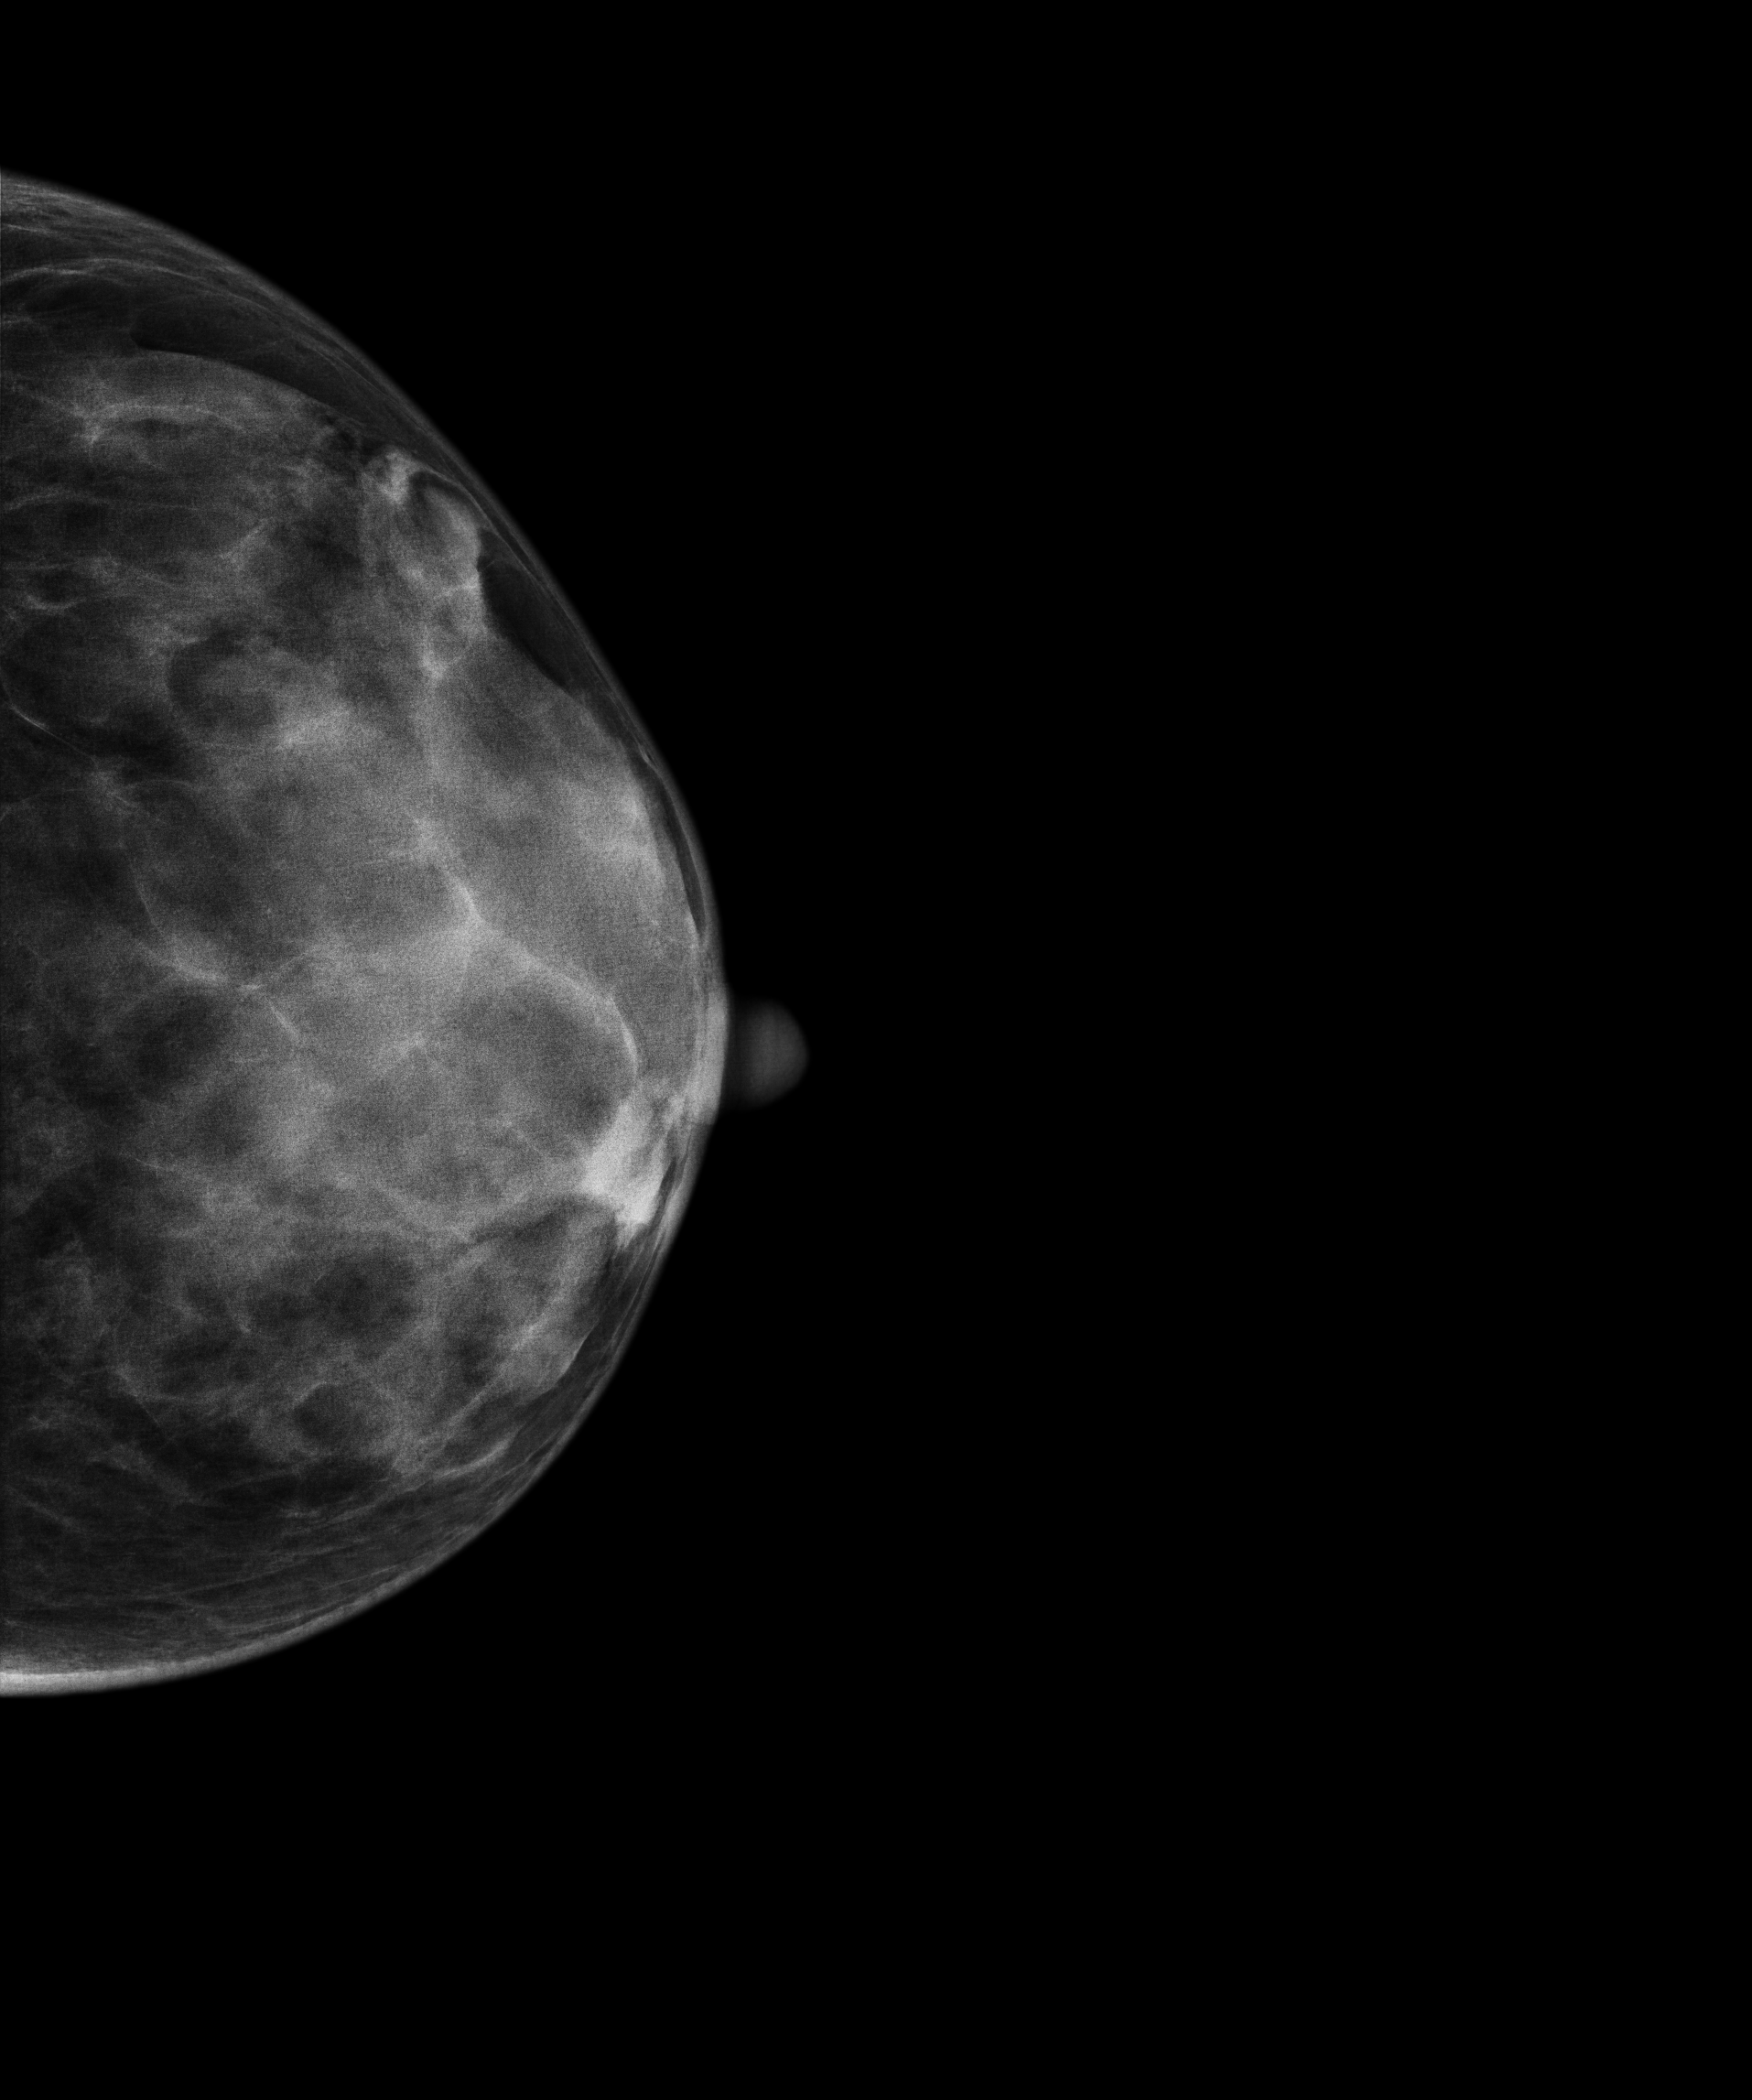
Left-breast mammogram, cranio-caudal. 48-year-old patient.
Contralateral breast — no documented abnormality on this side.